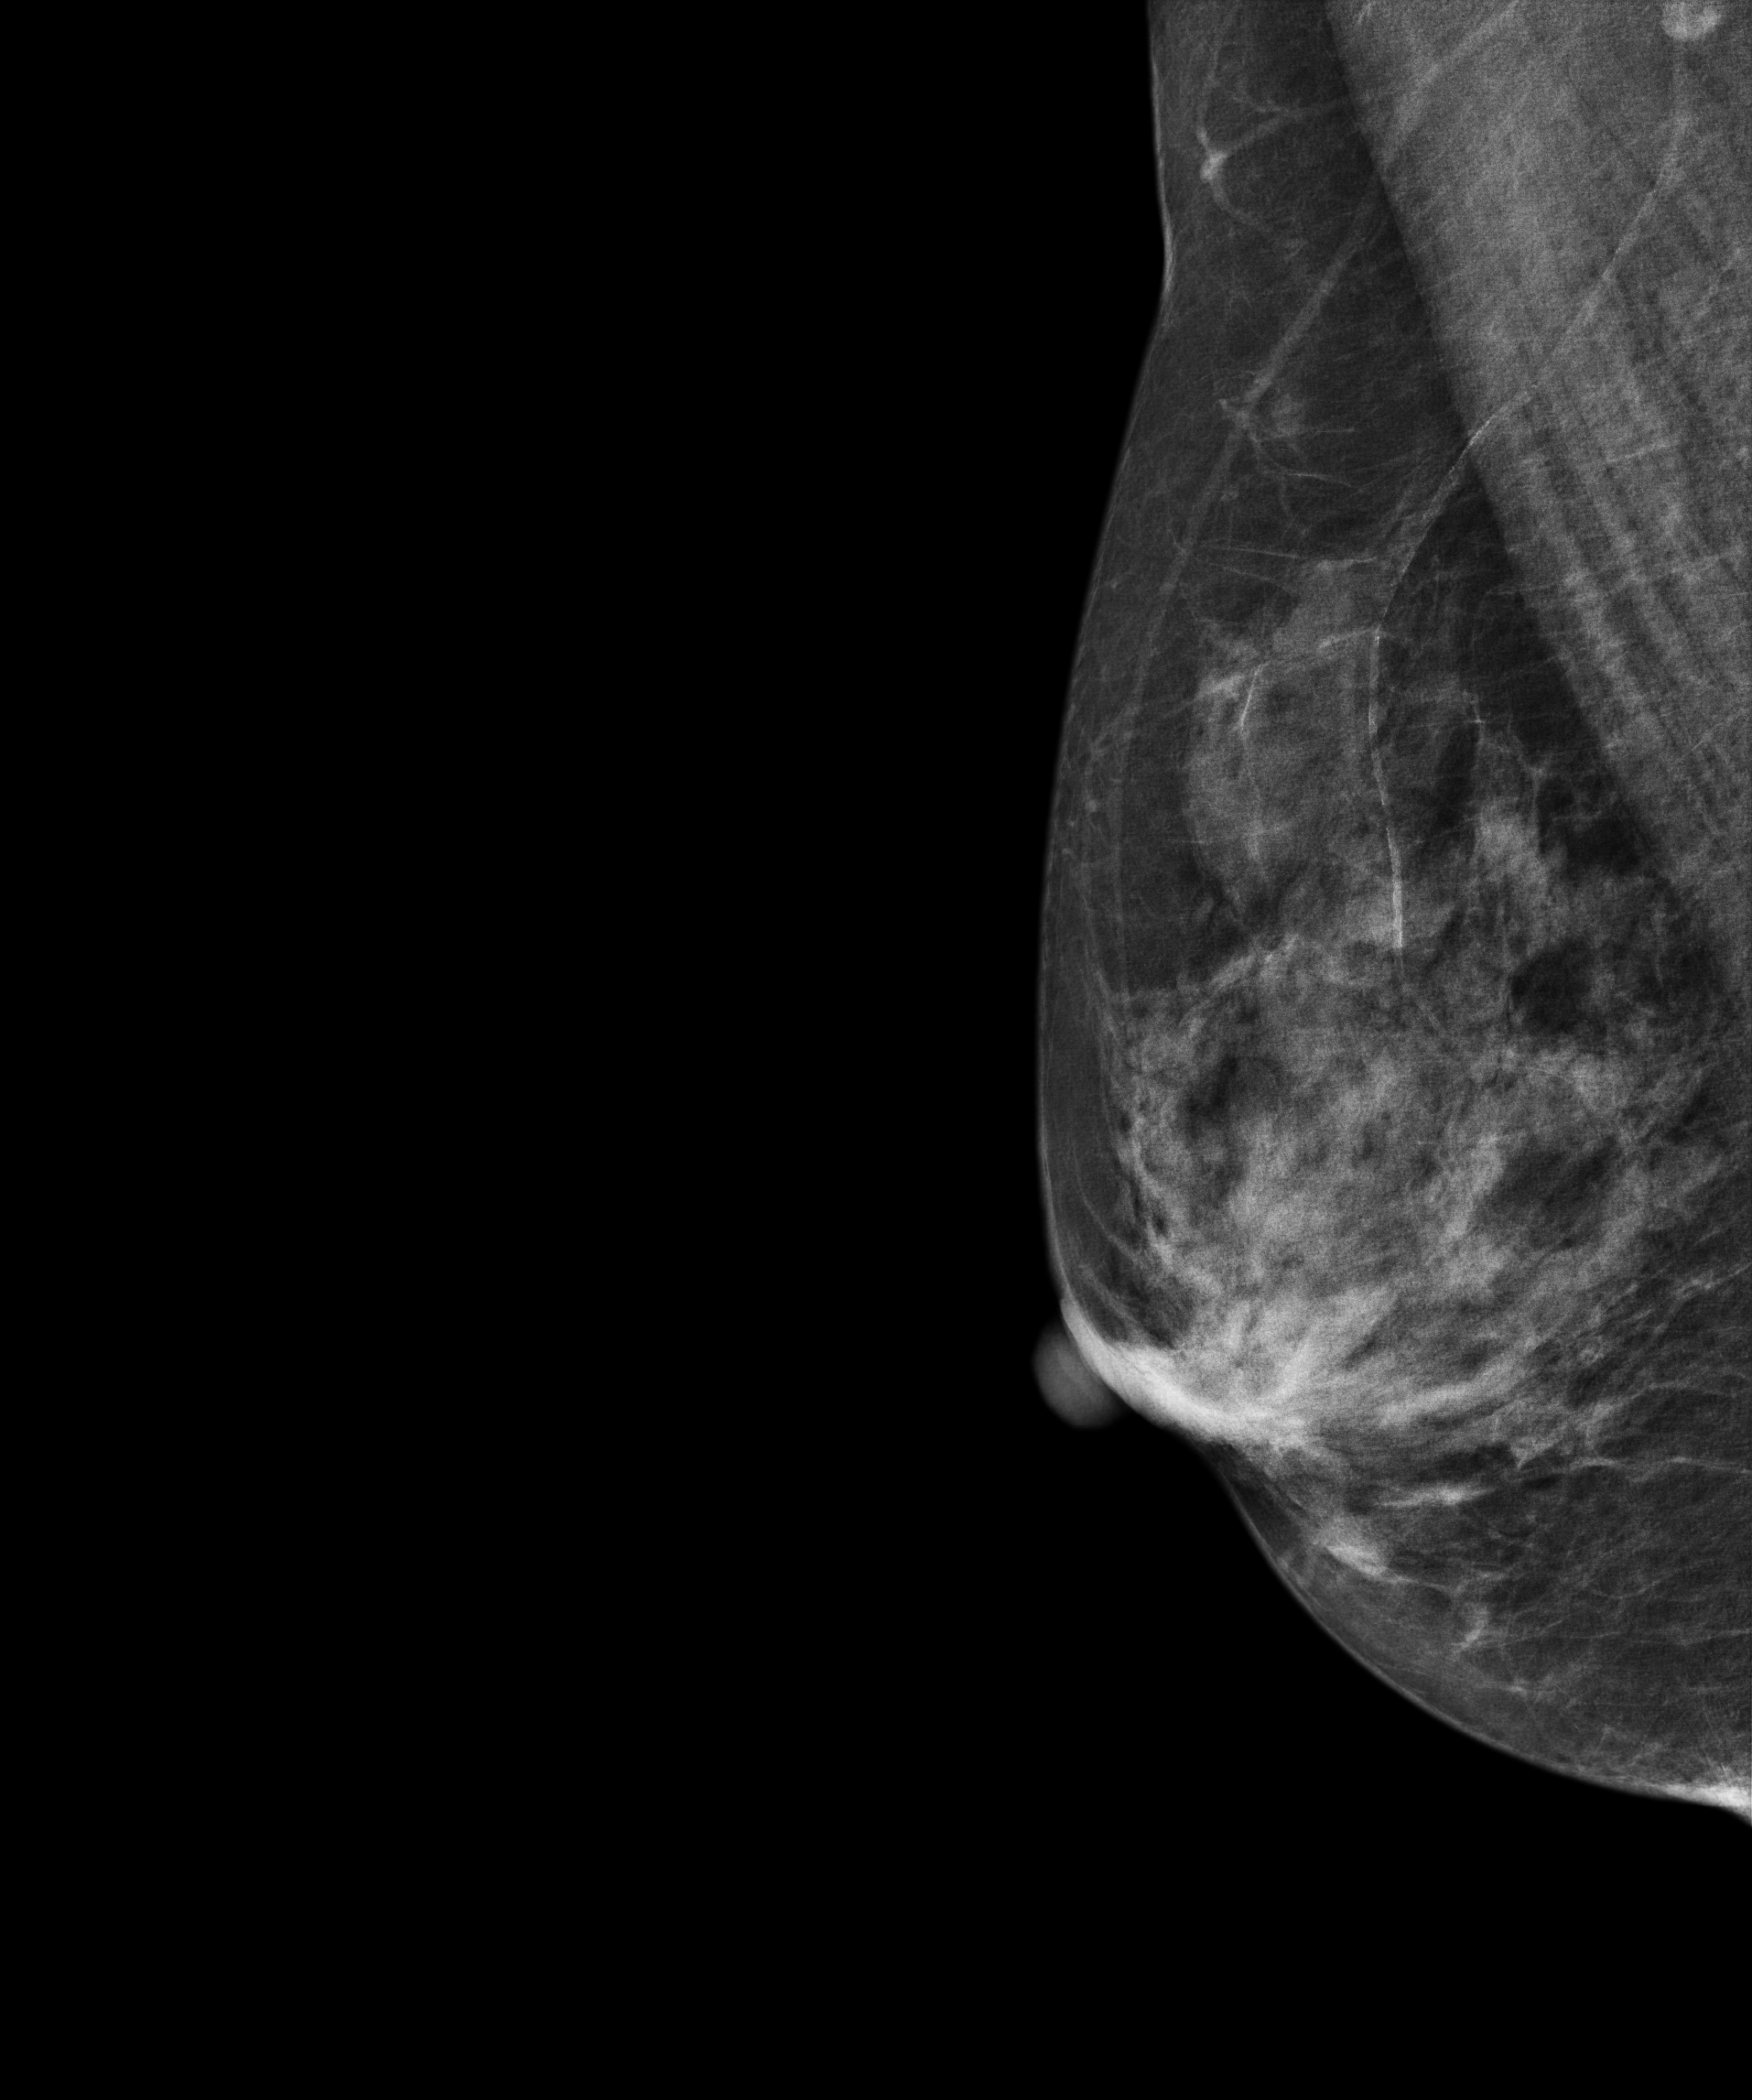
Medio-lateral oblique mammogram of the right breast. 58-year-old patient.
Contralateral breast — no documented abnormality on this side.